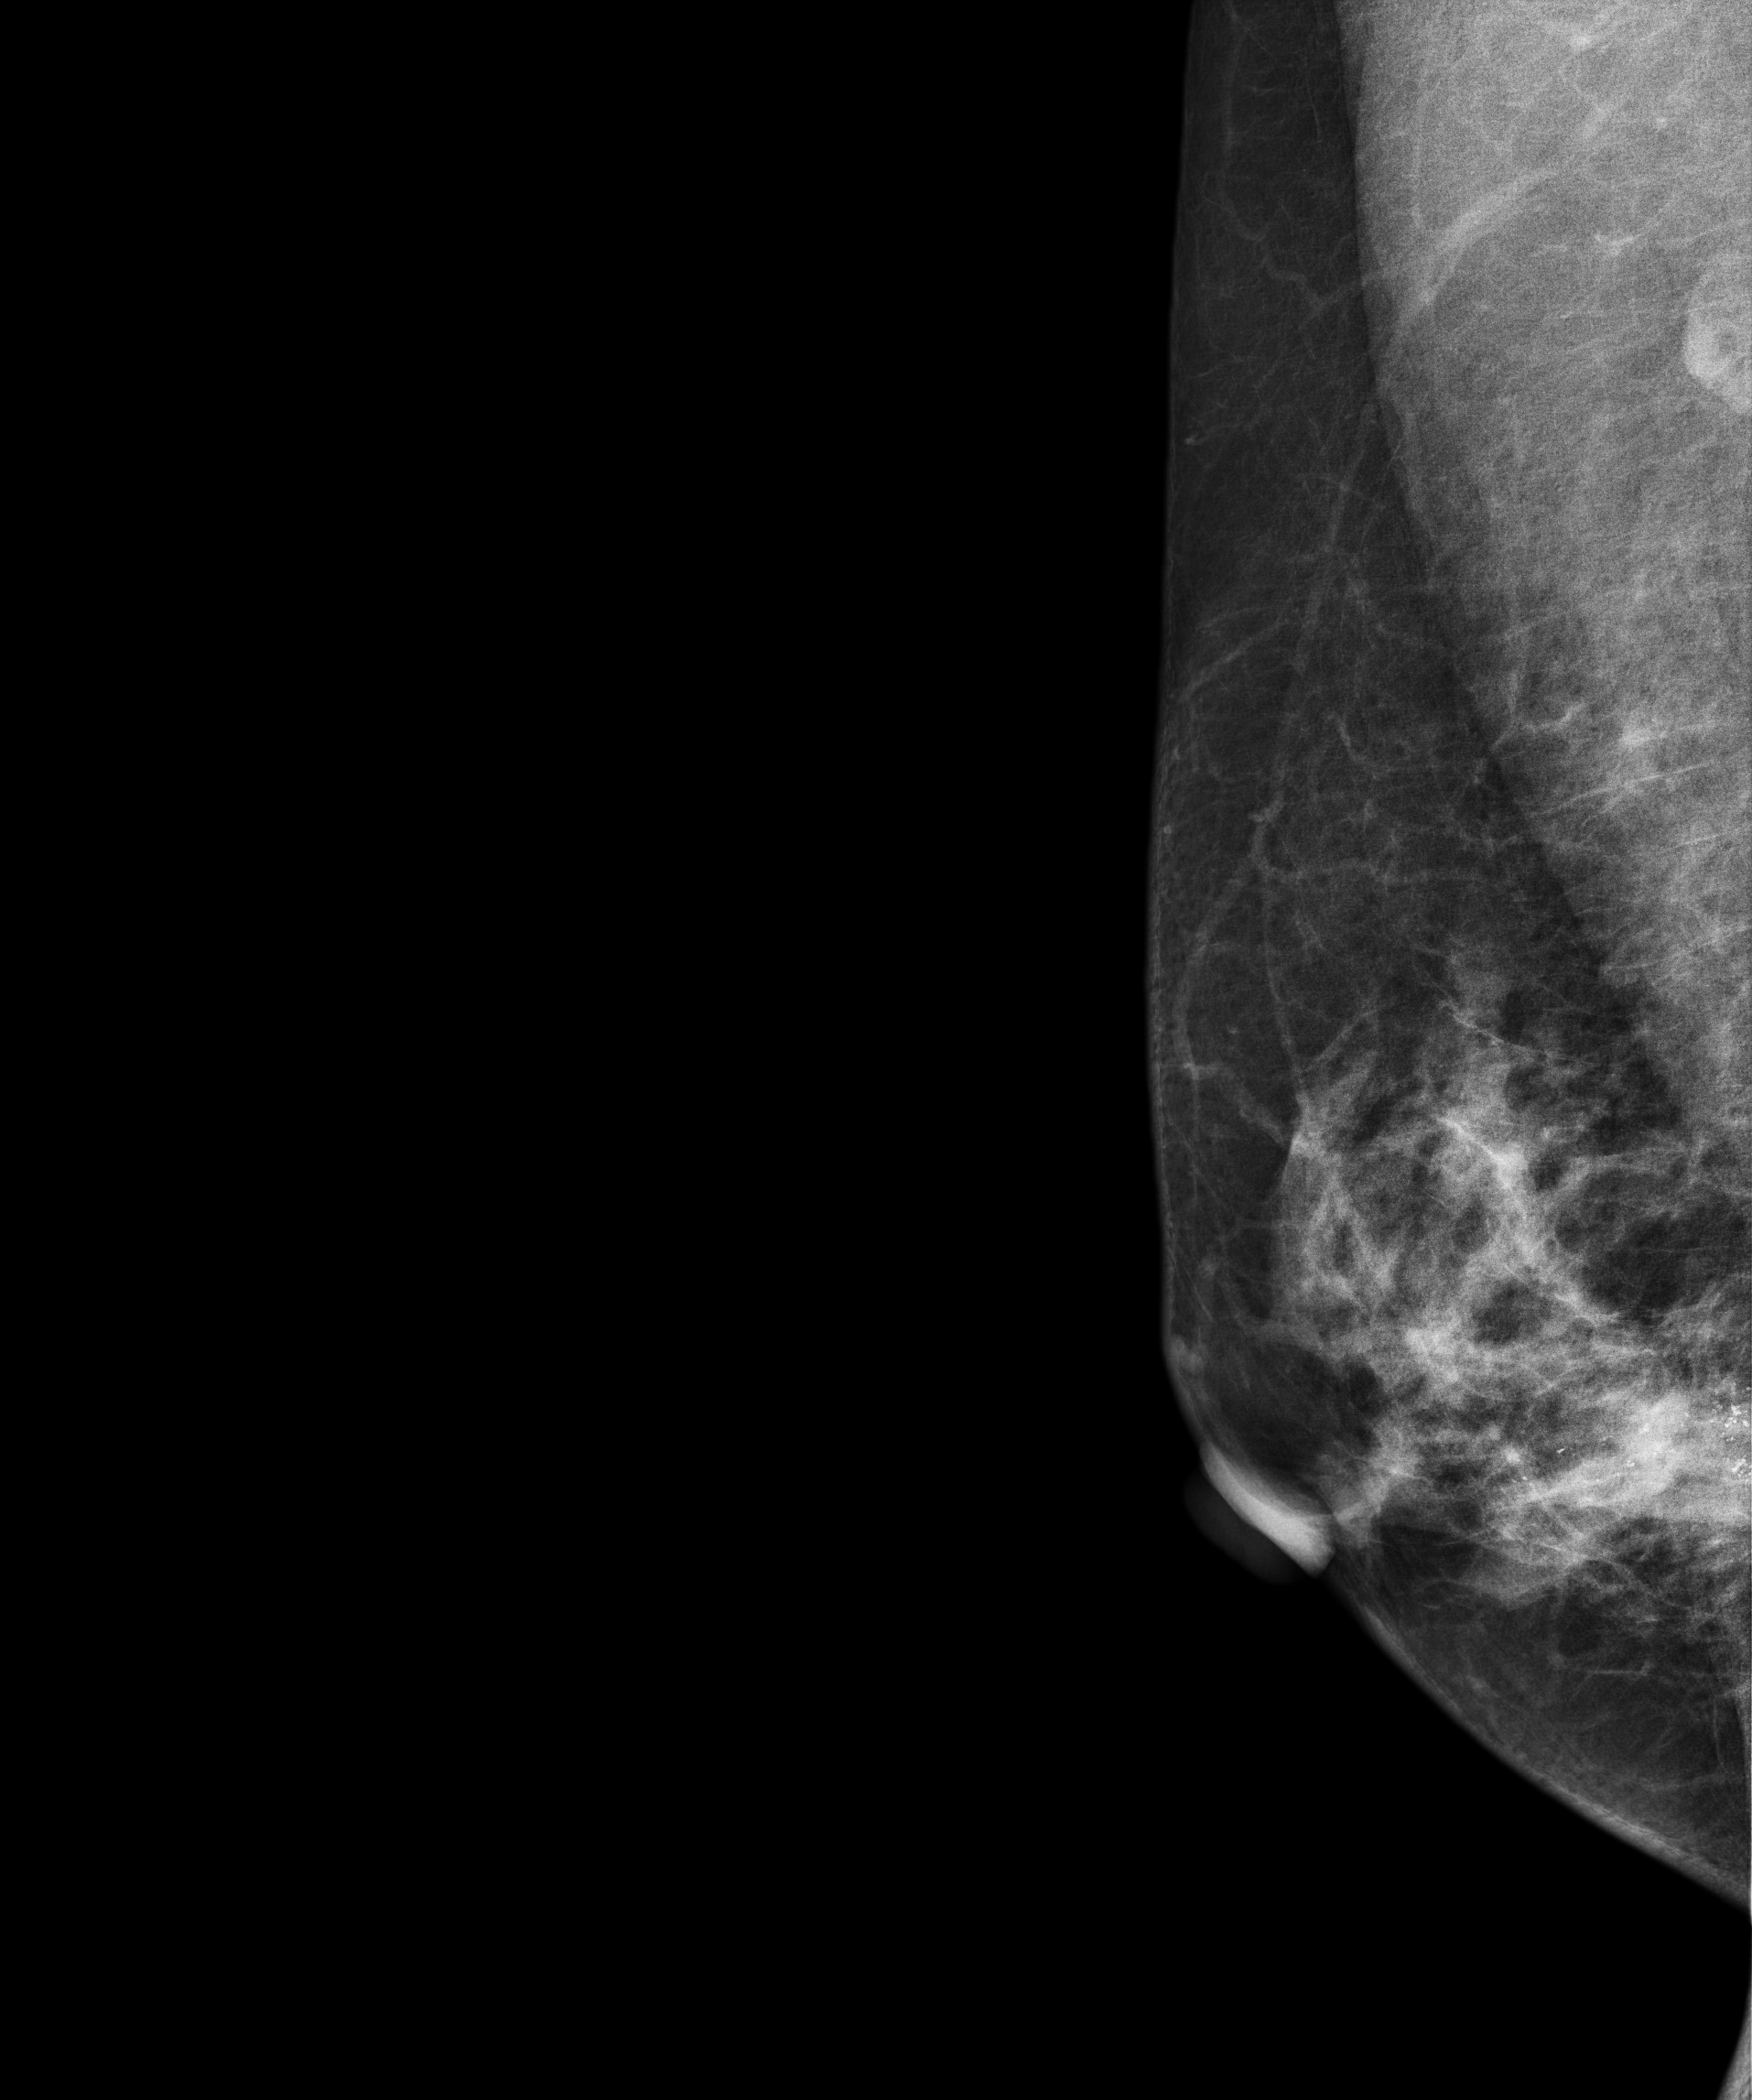
Mammogram, right breast, MLO view. 56 y/o patient.
This breast has a mass and calcifications, histologically confirmed malignant. Molecular subtype: HER2-enriched.